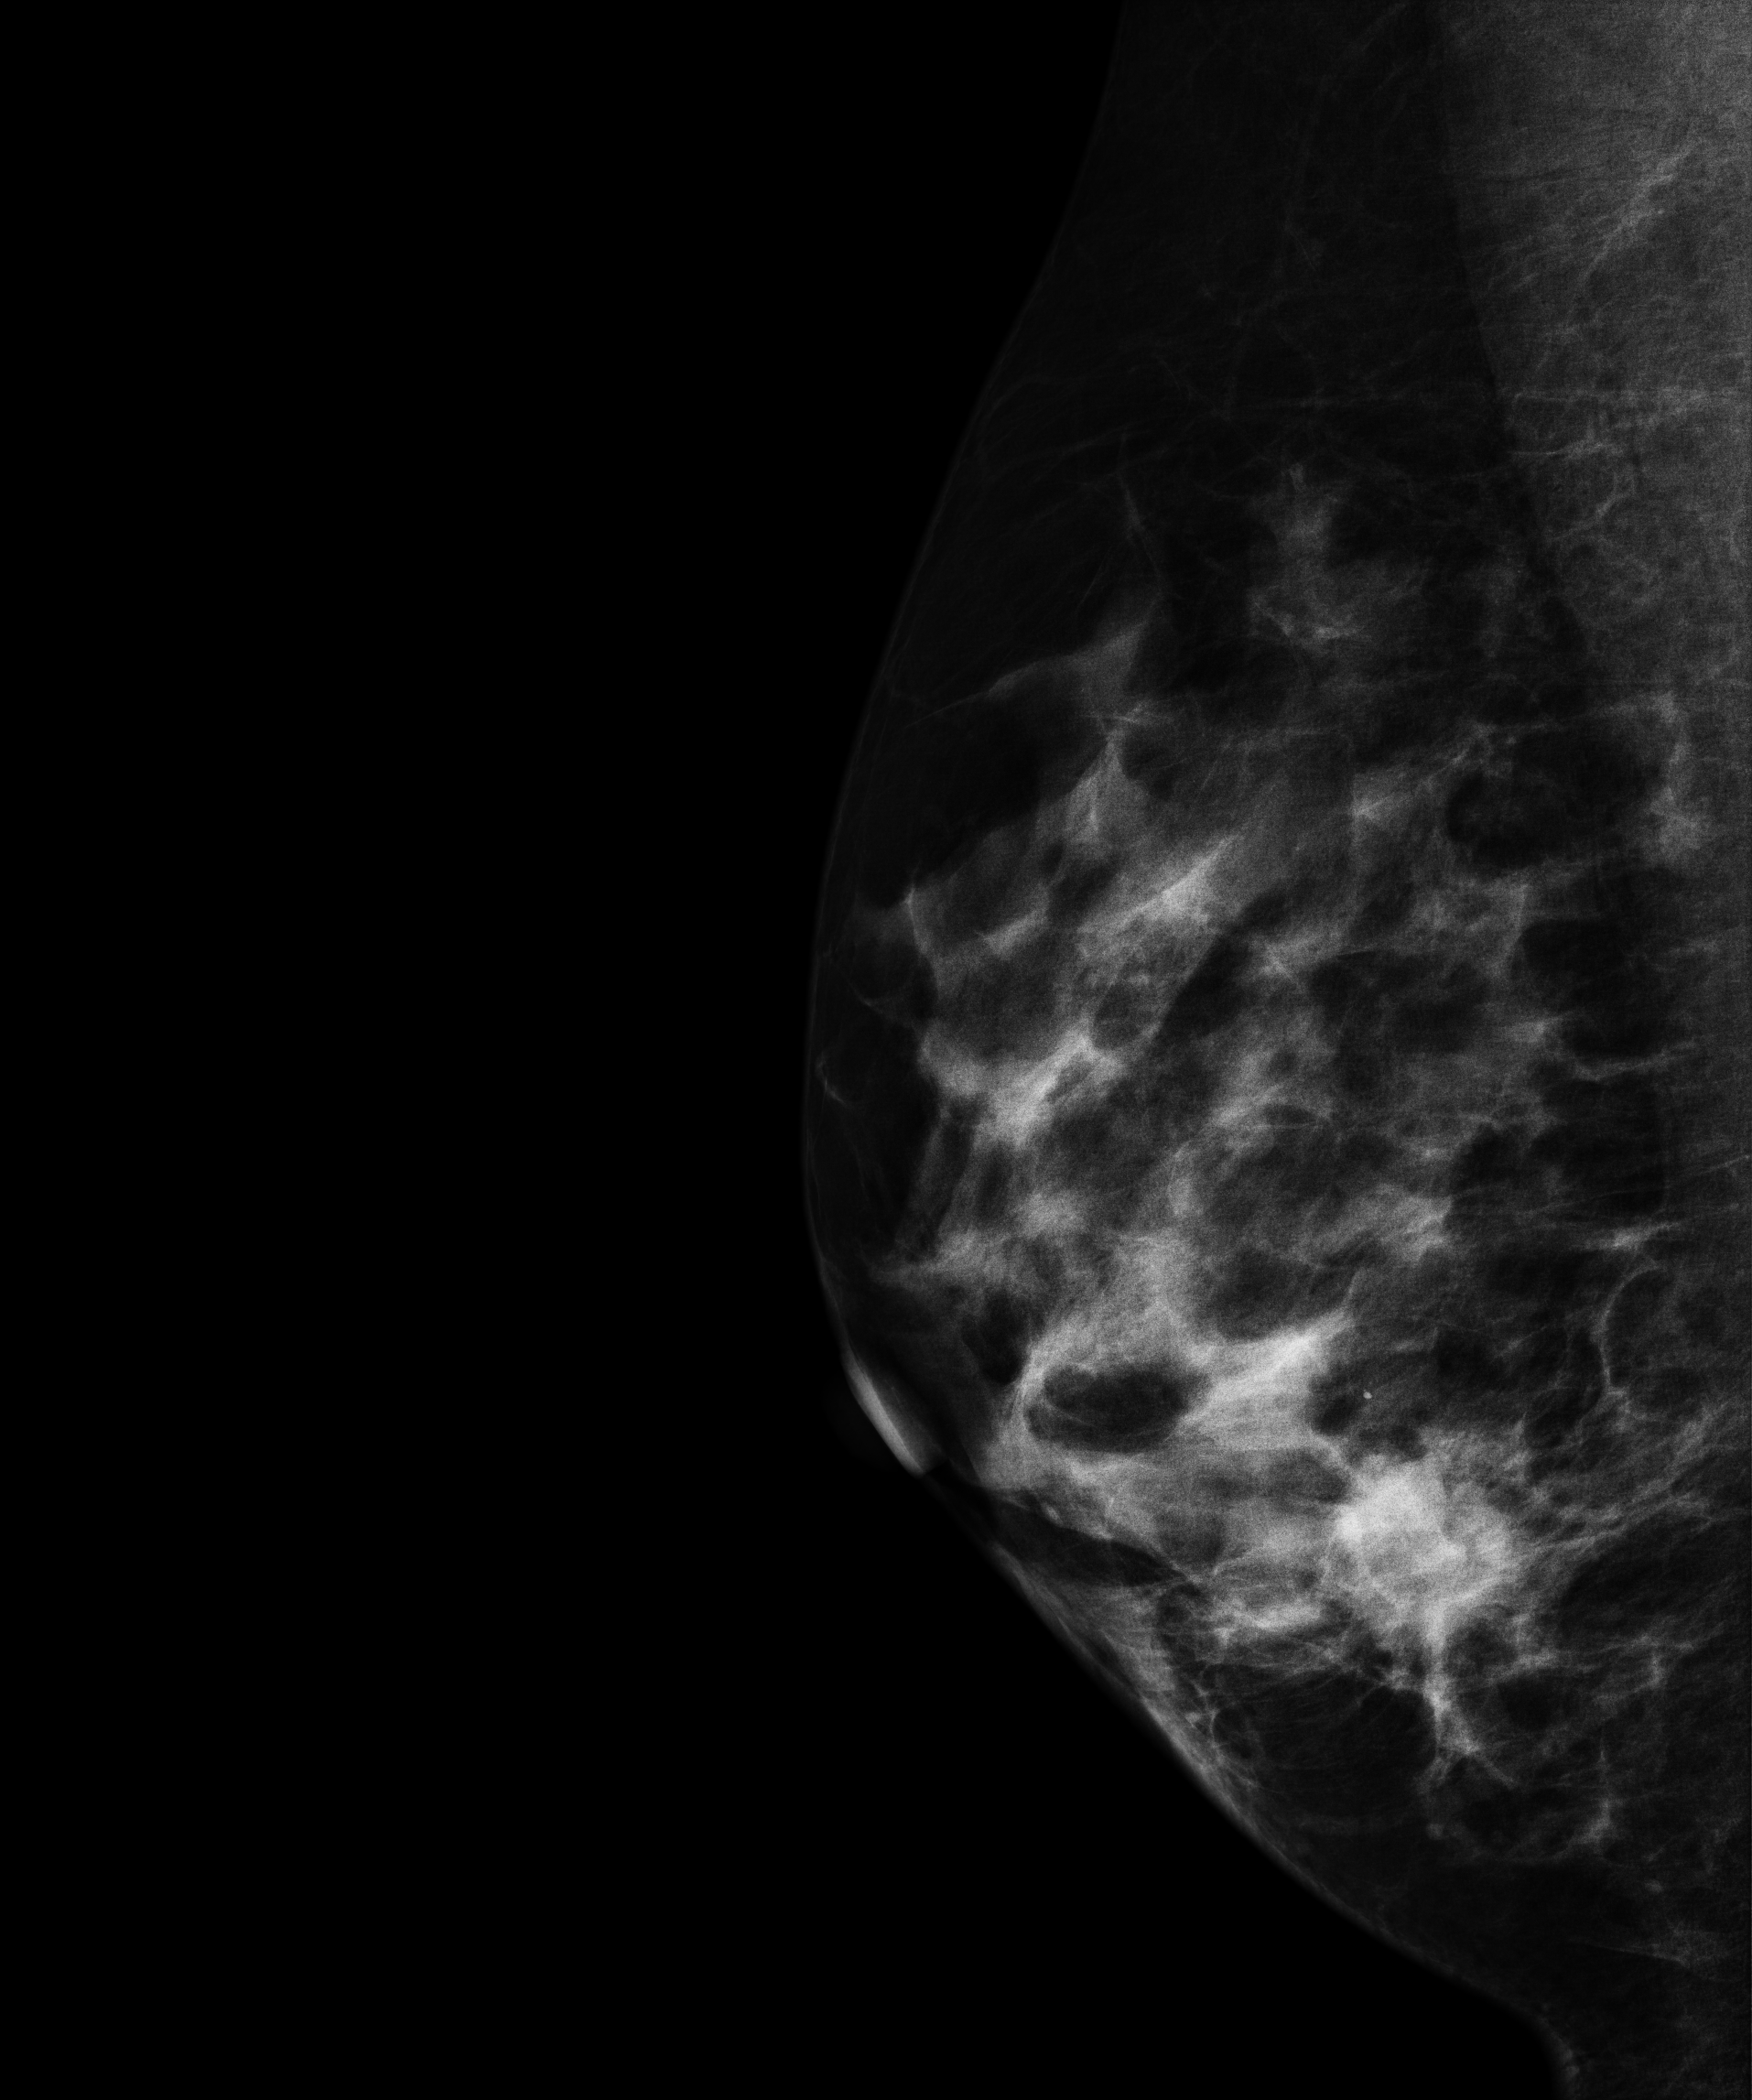
Mammogram, right breast, medio-lateral oblique view. 44 y/o patient.
This breast has a mass, histologically confirmed malignant. Molecular subtype: triple-negative.